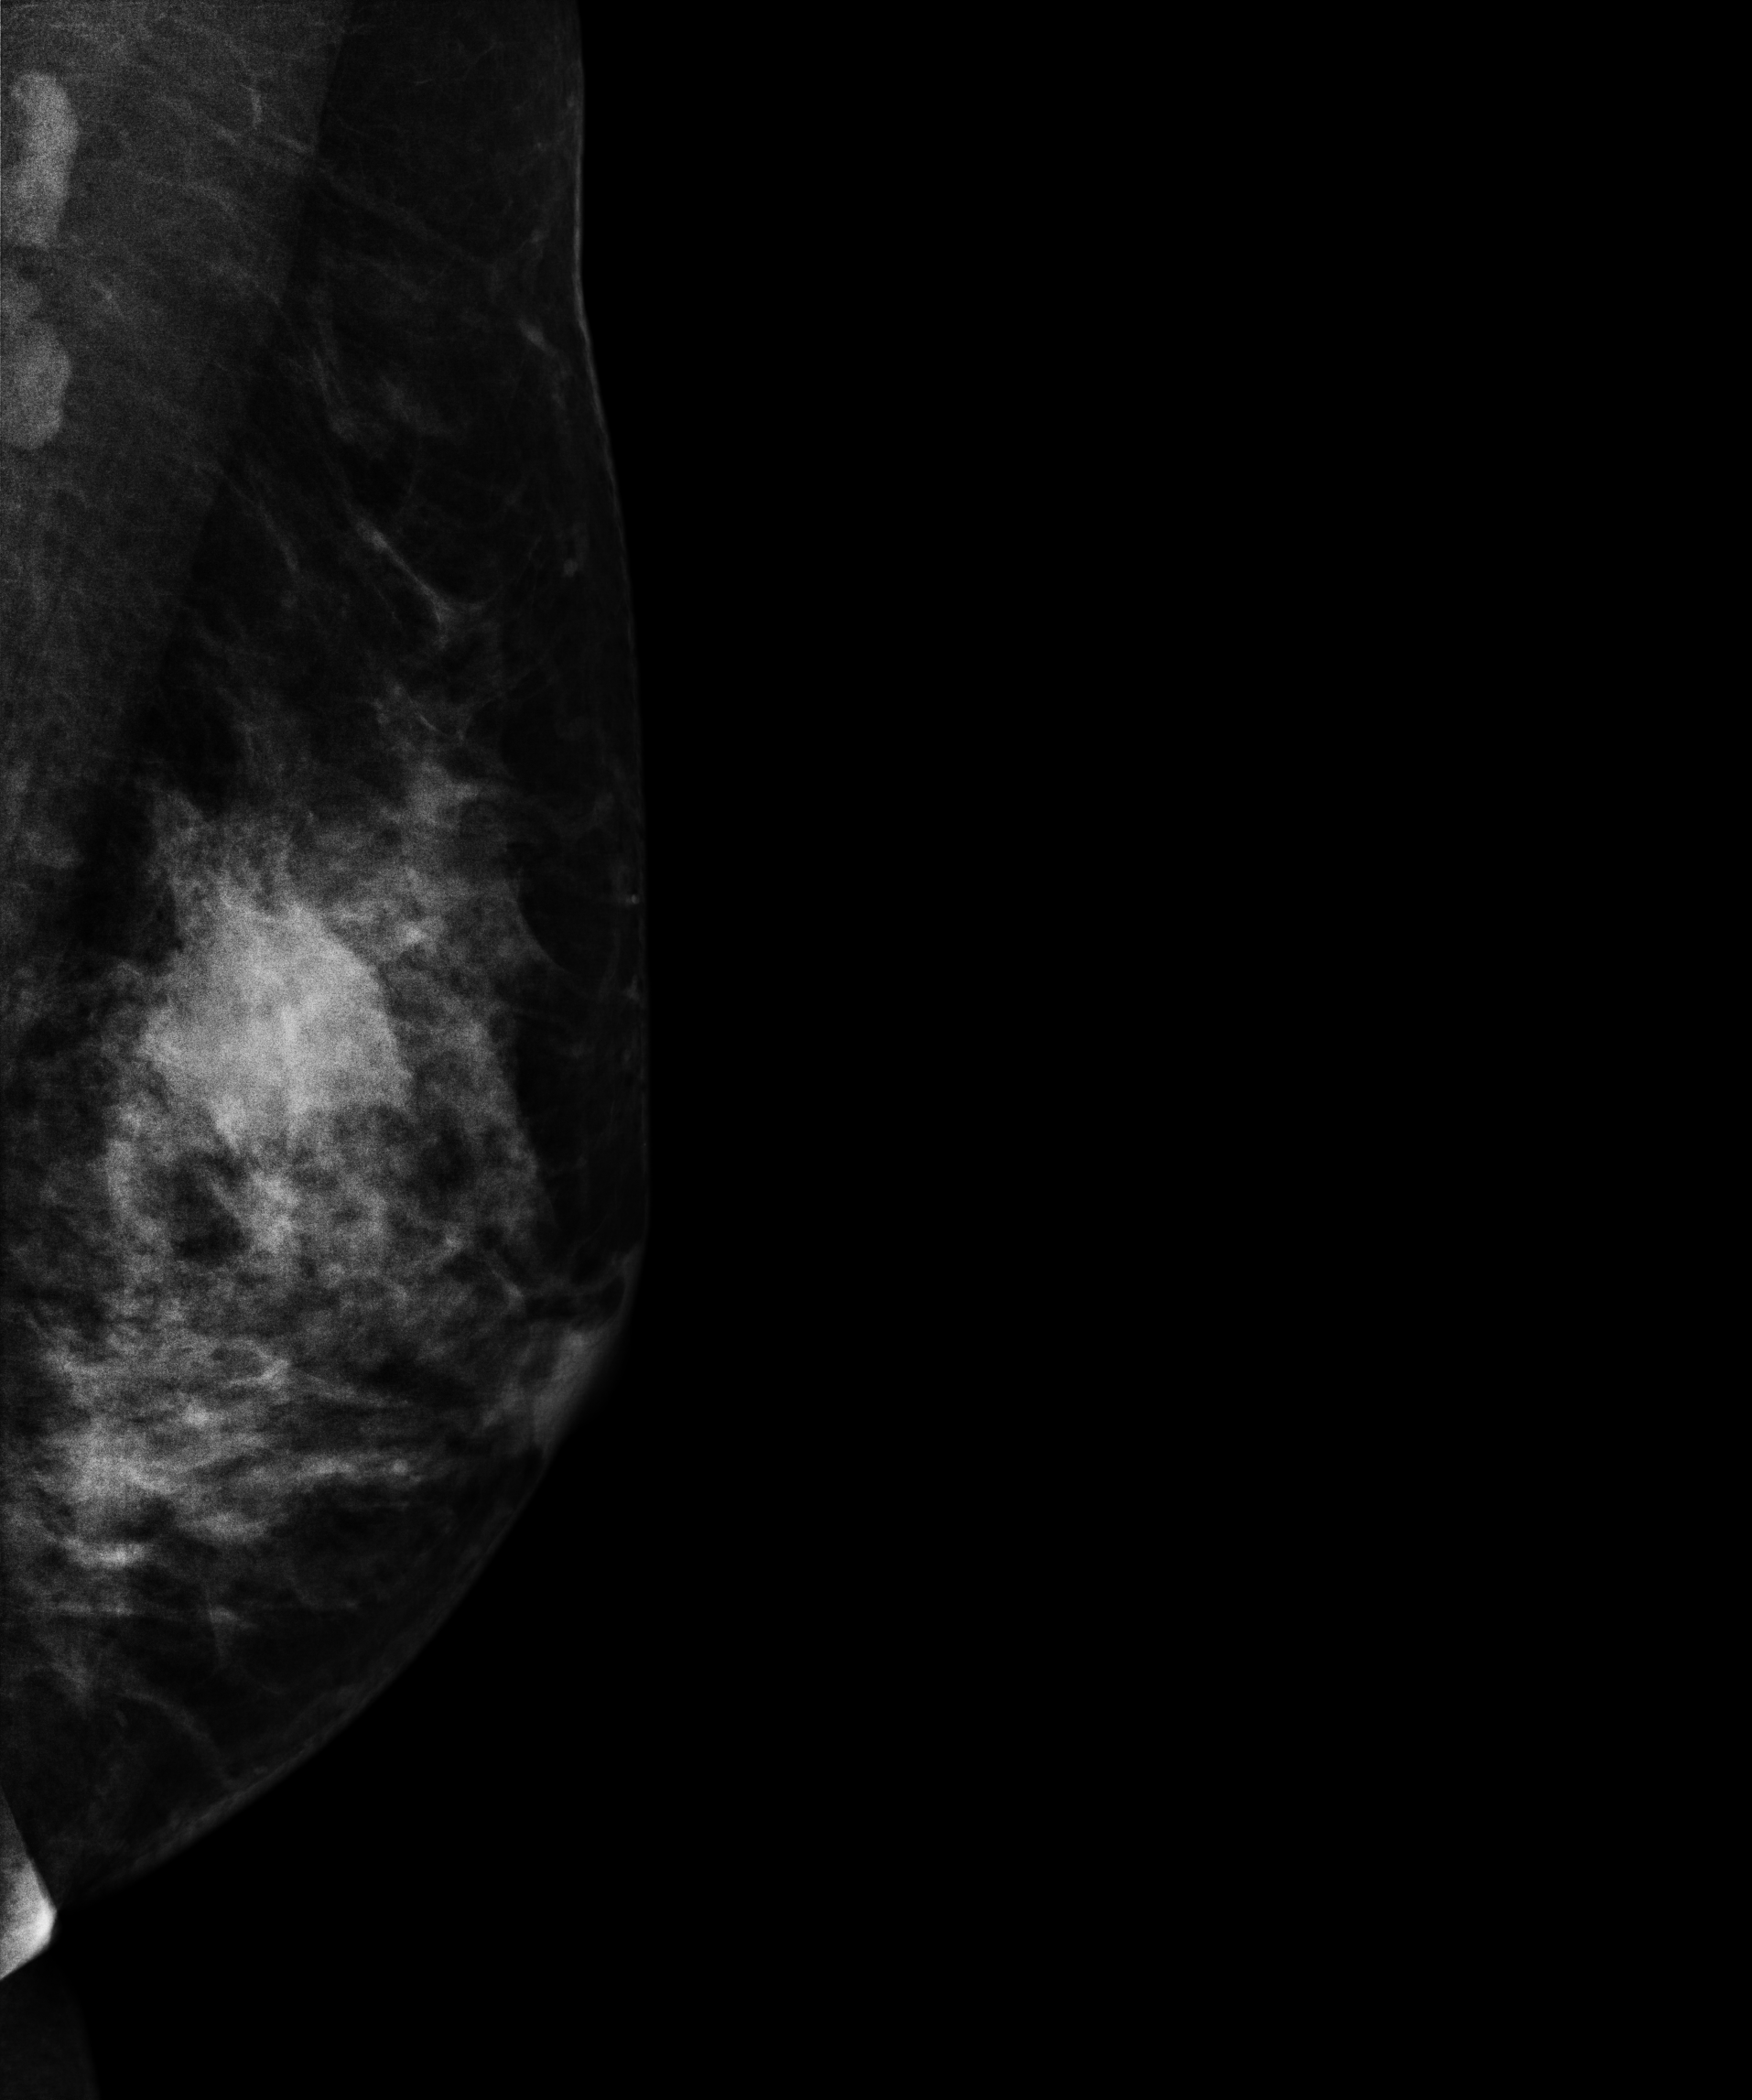
MLO mammogram of the left breast. 42 y/o patient.
This breast has a mass, biopsy-proven malignant. Molecular subtype: triple-negative.